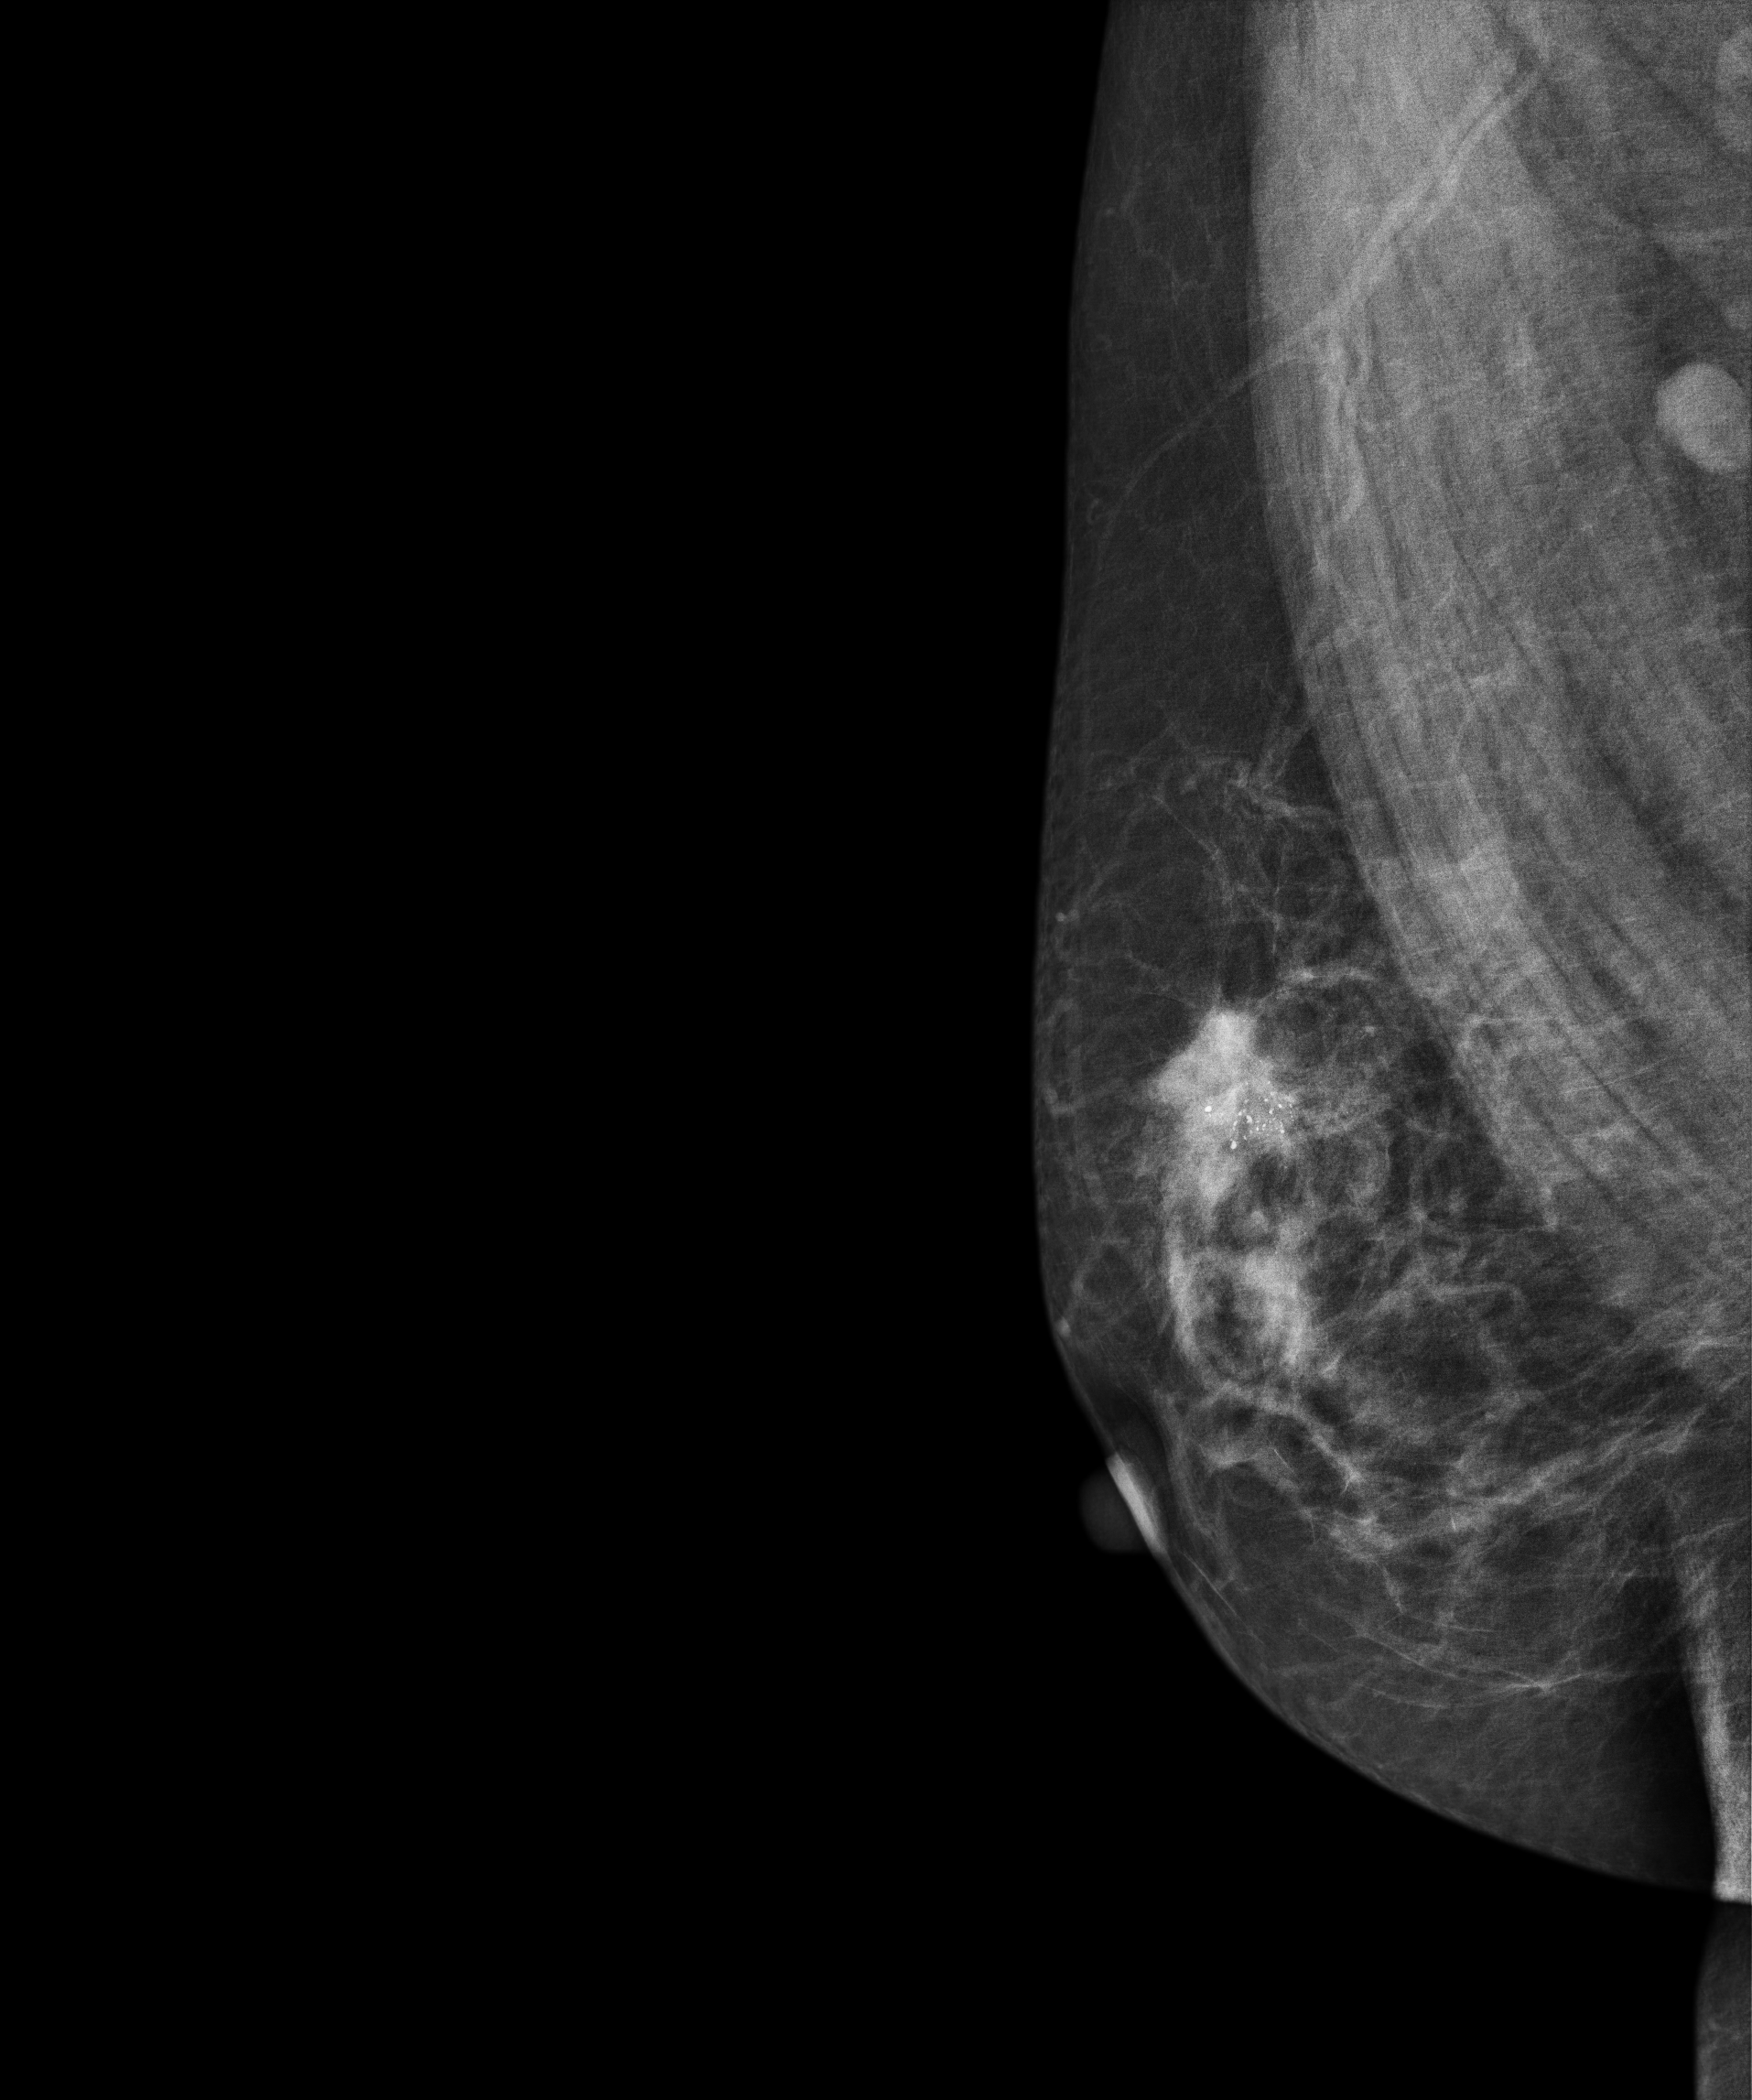
Mammogram — right MLO. 53 y/o patient.
This breast has a mass and calcifications, pathology-confirmed malignant.